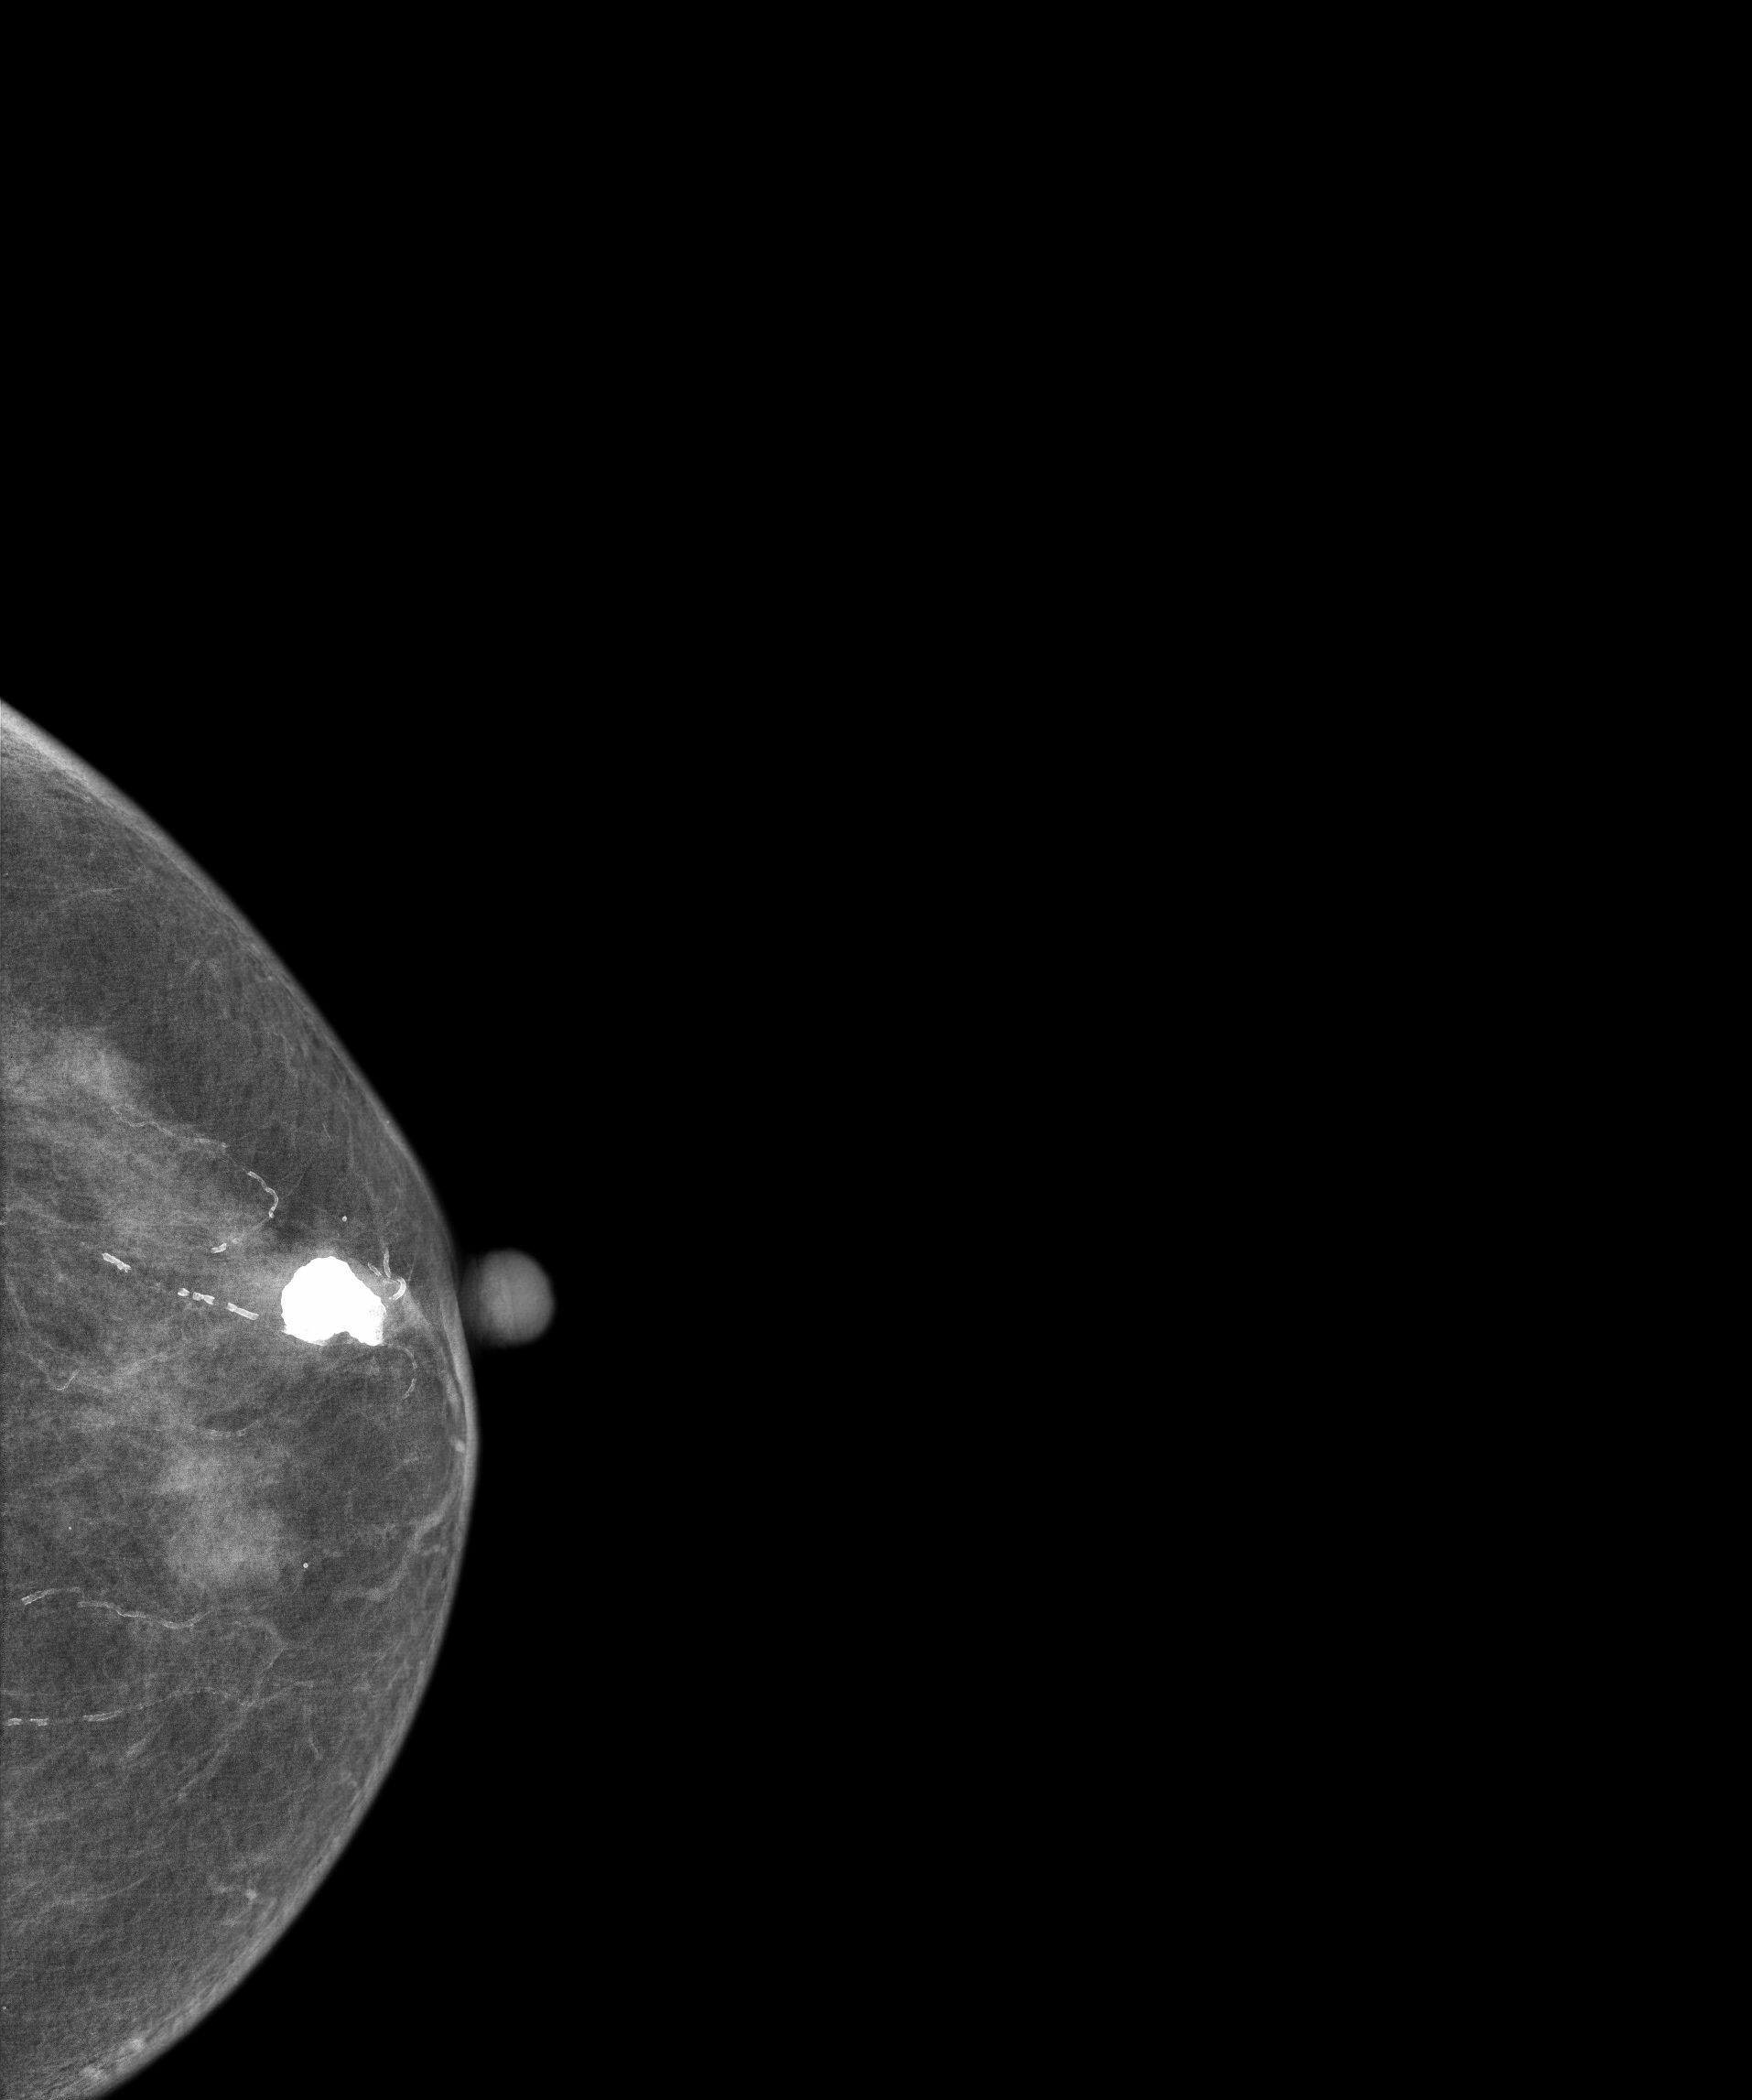
Digital mammography. Left breast, CC projection. Patient age 84.
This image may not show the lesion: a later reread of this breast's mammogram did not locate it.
This breast has a mass, pathology-confirmed benign.